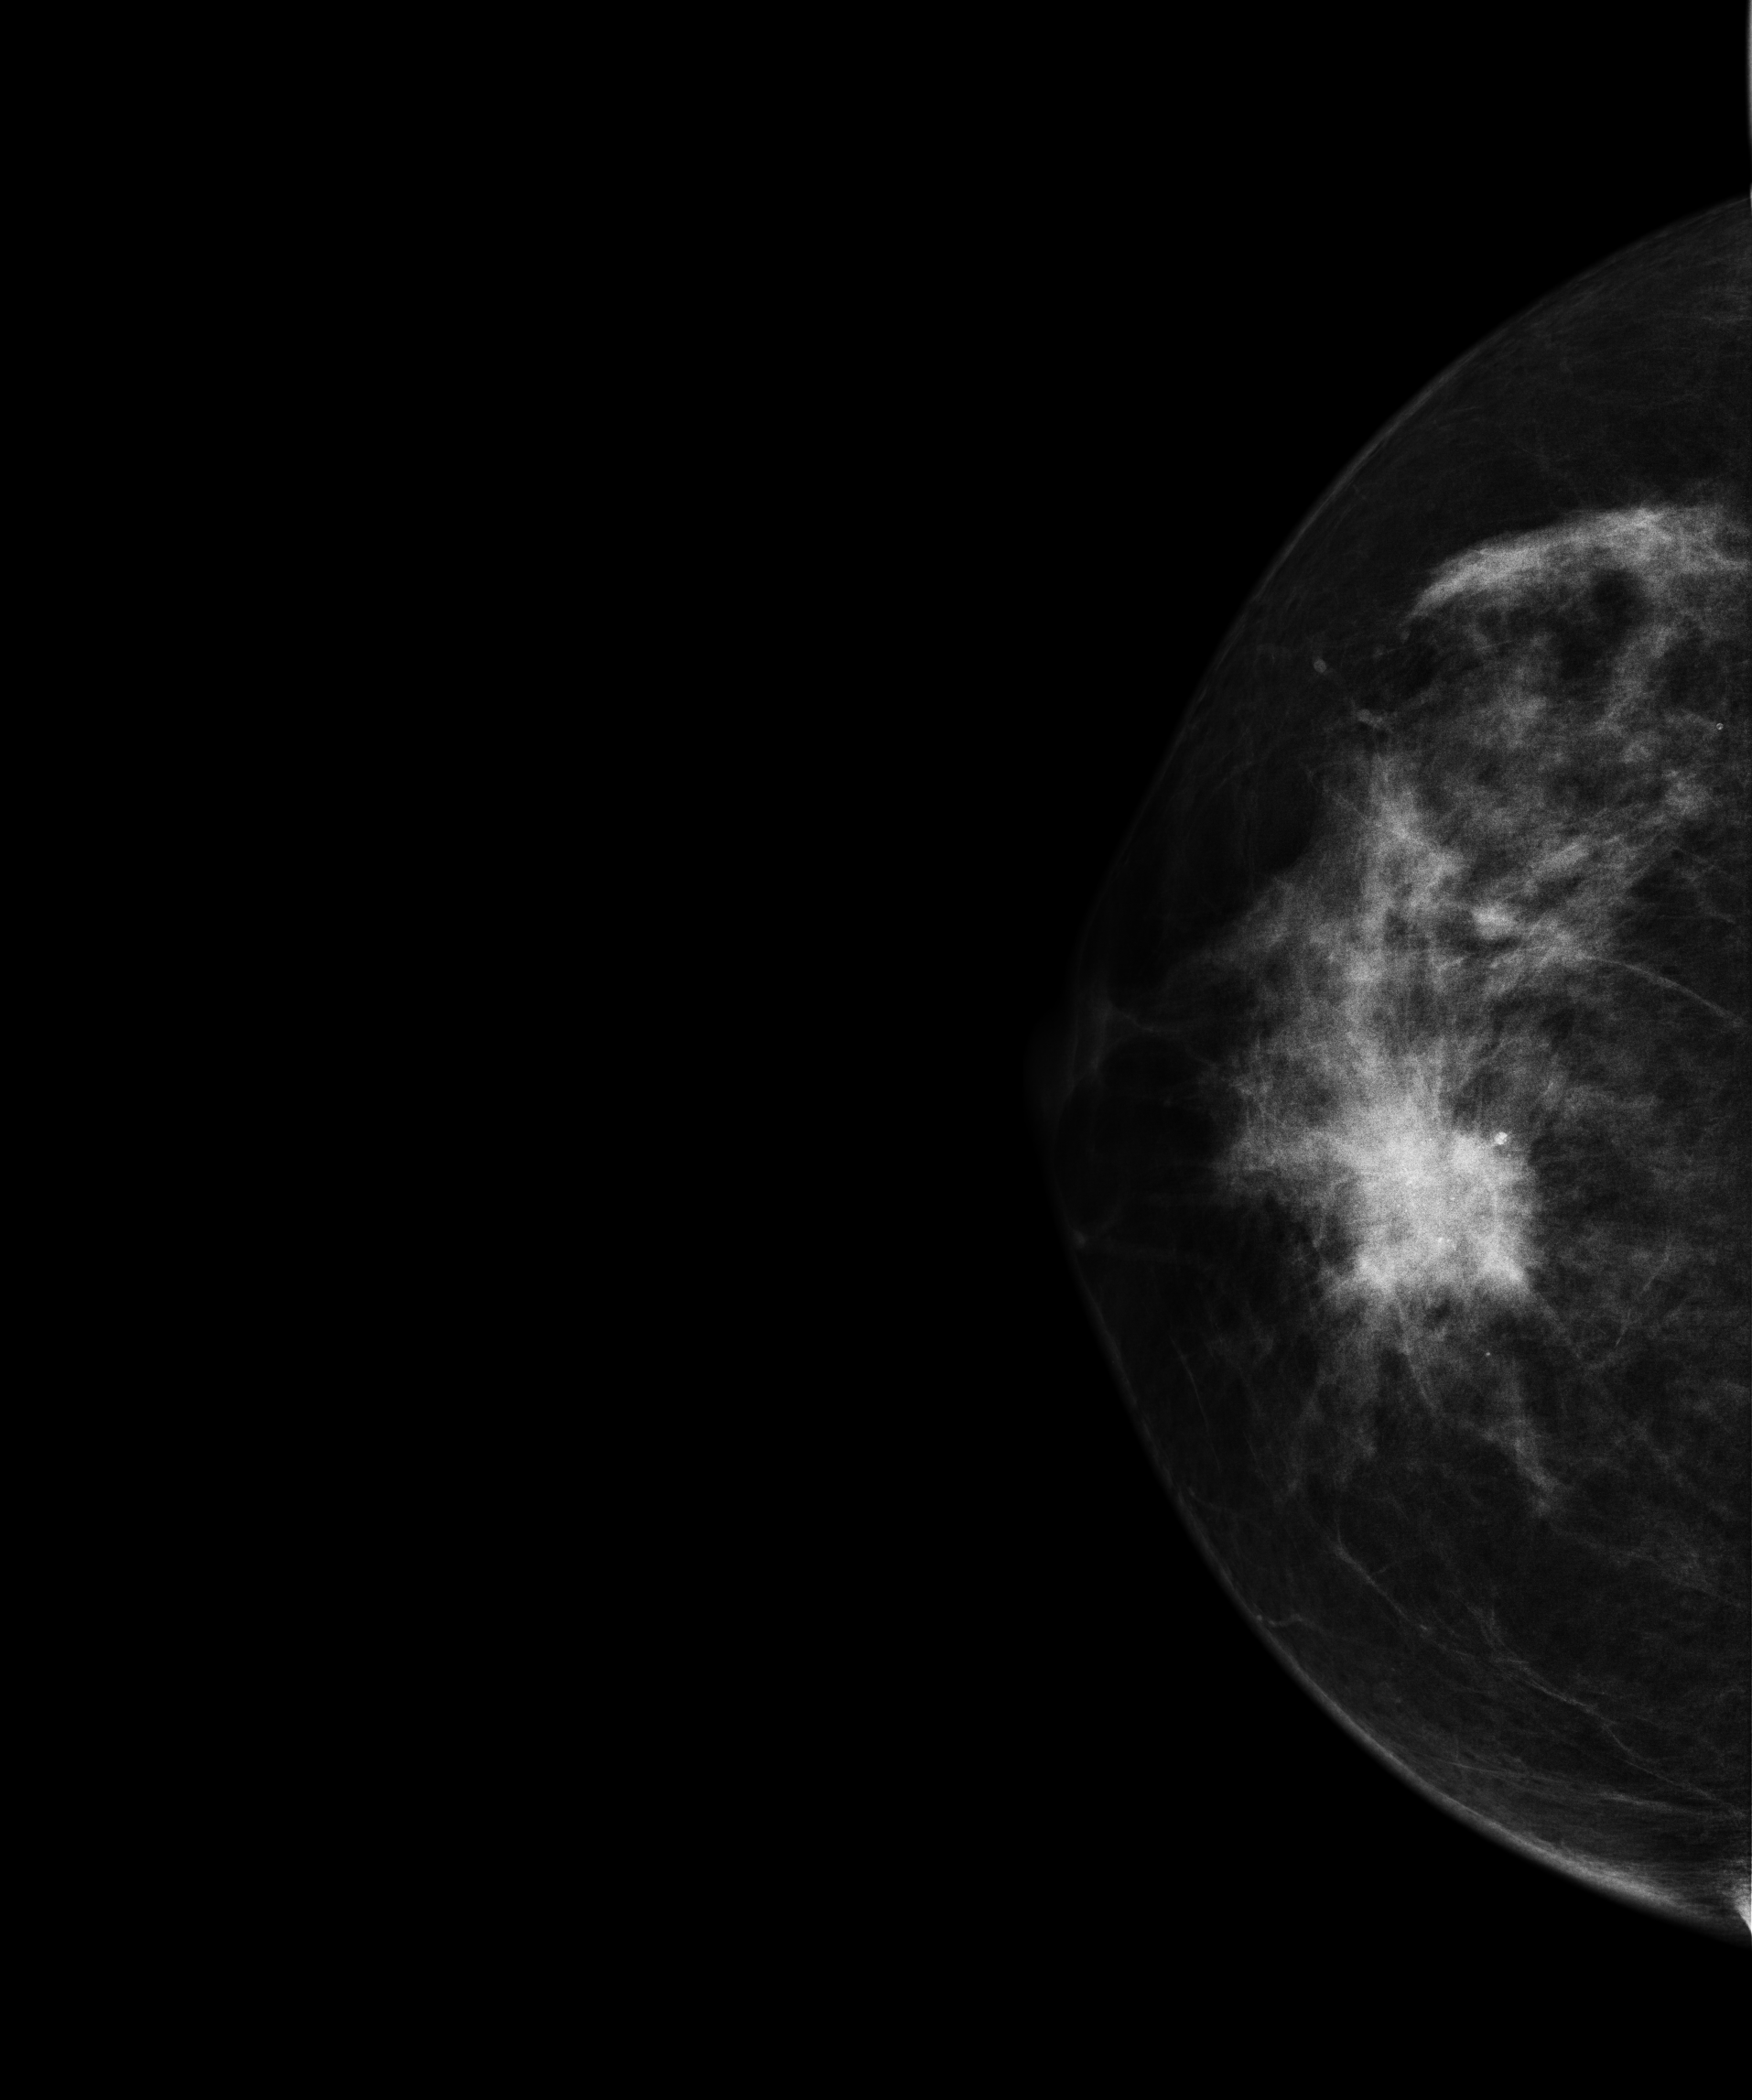
Right-breast mammogram, cranio-caudal. 60-year-old patient.
This breast has a mass and calcifications, biopsy-proven malignant. Molecular subtype: luminal B.